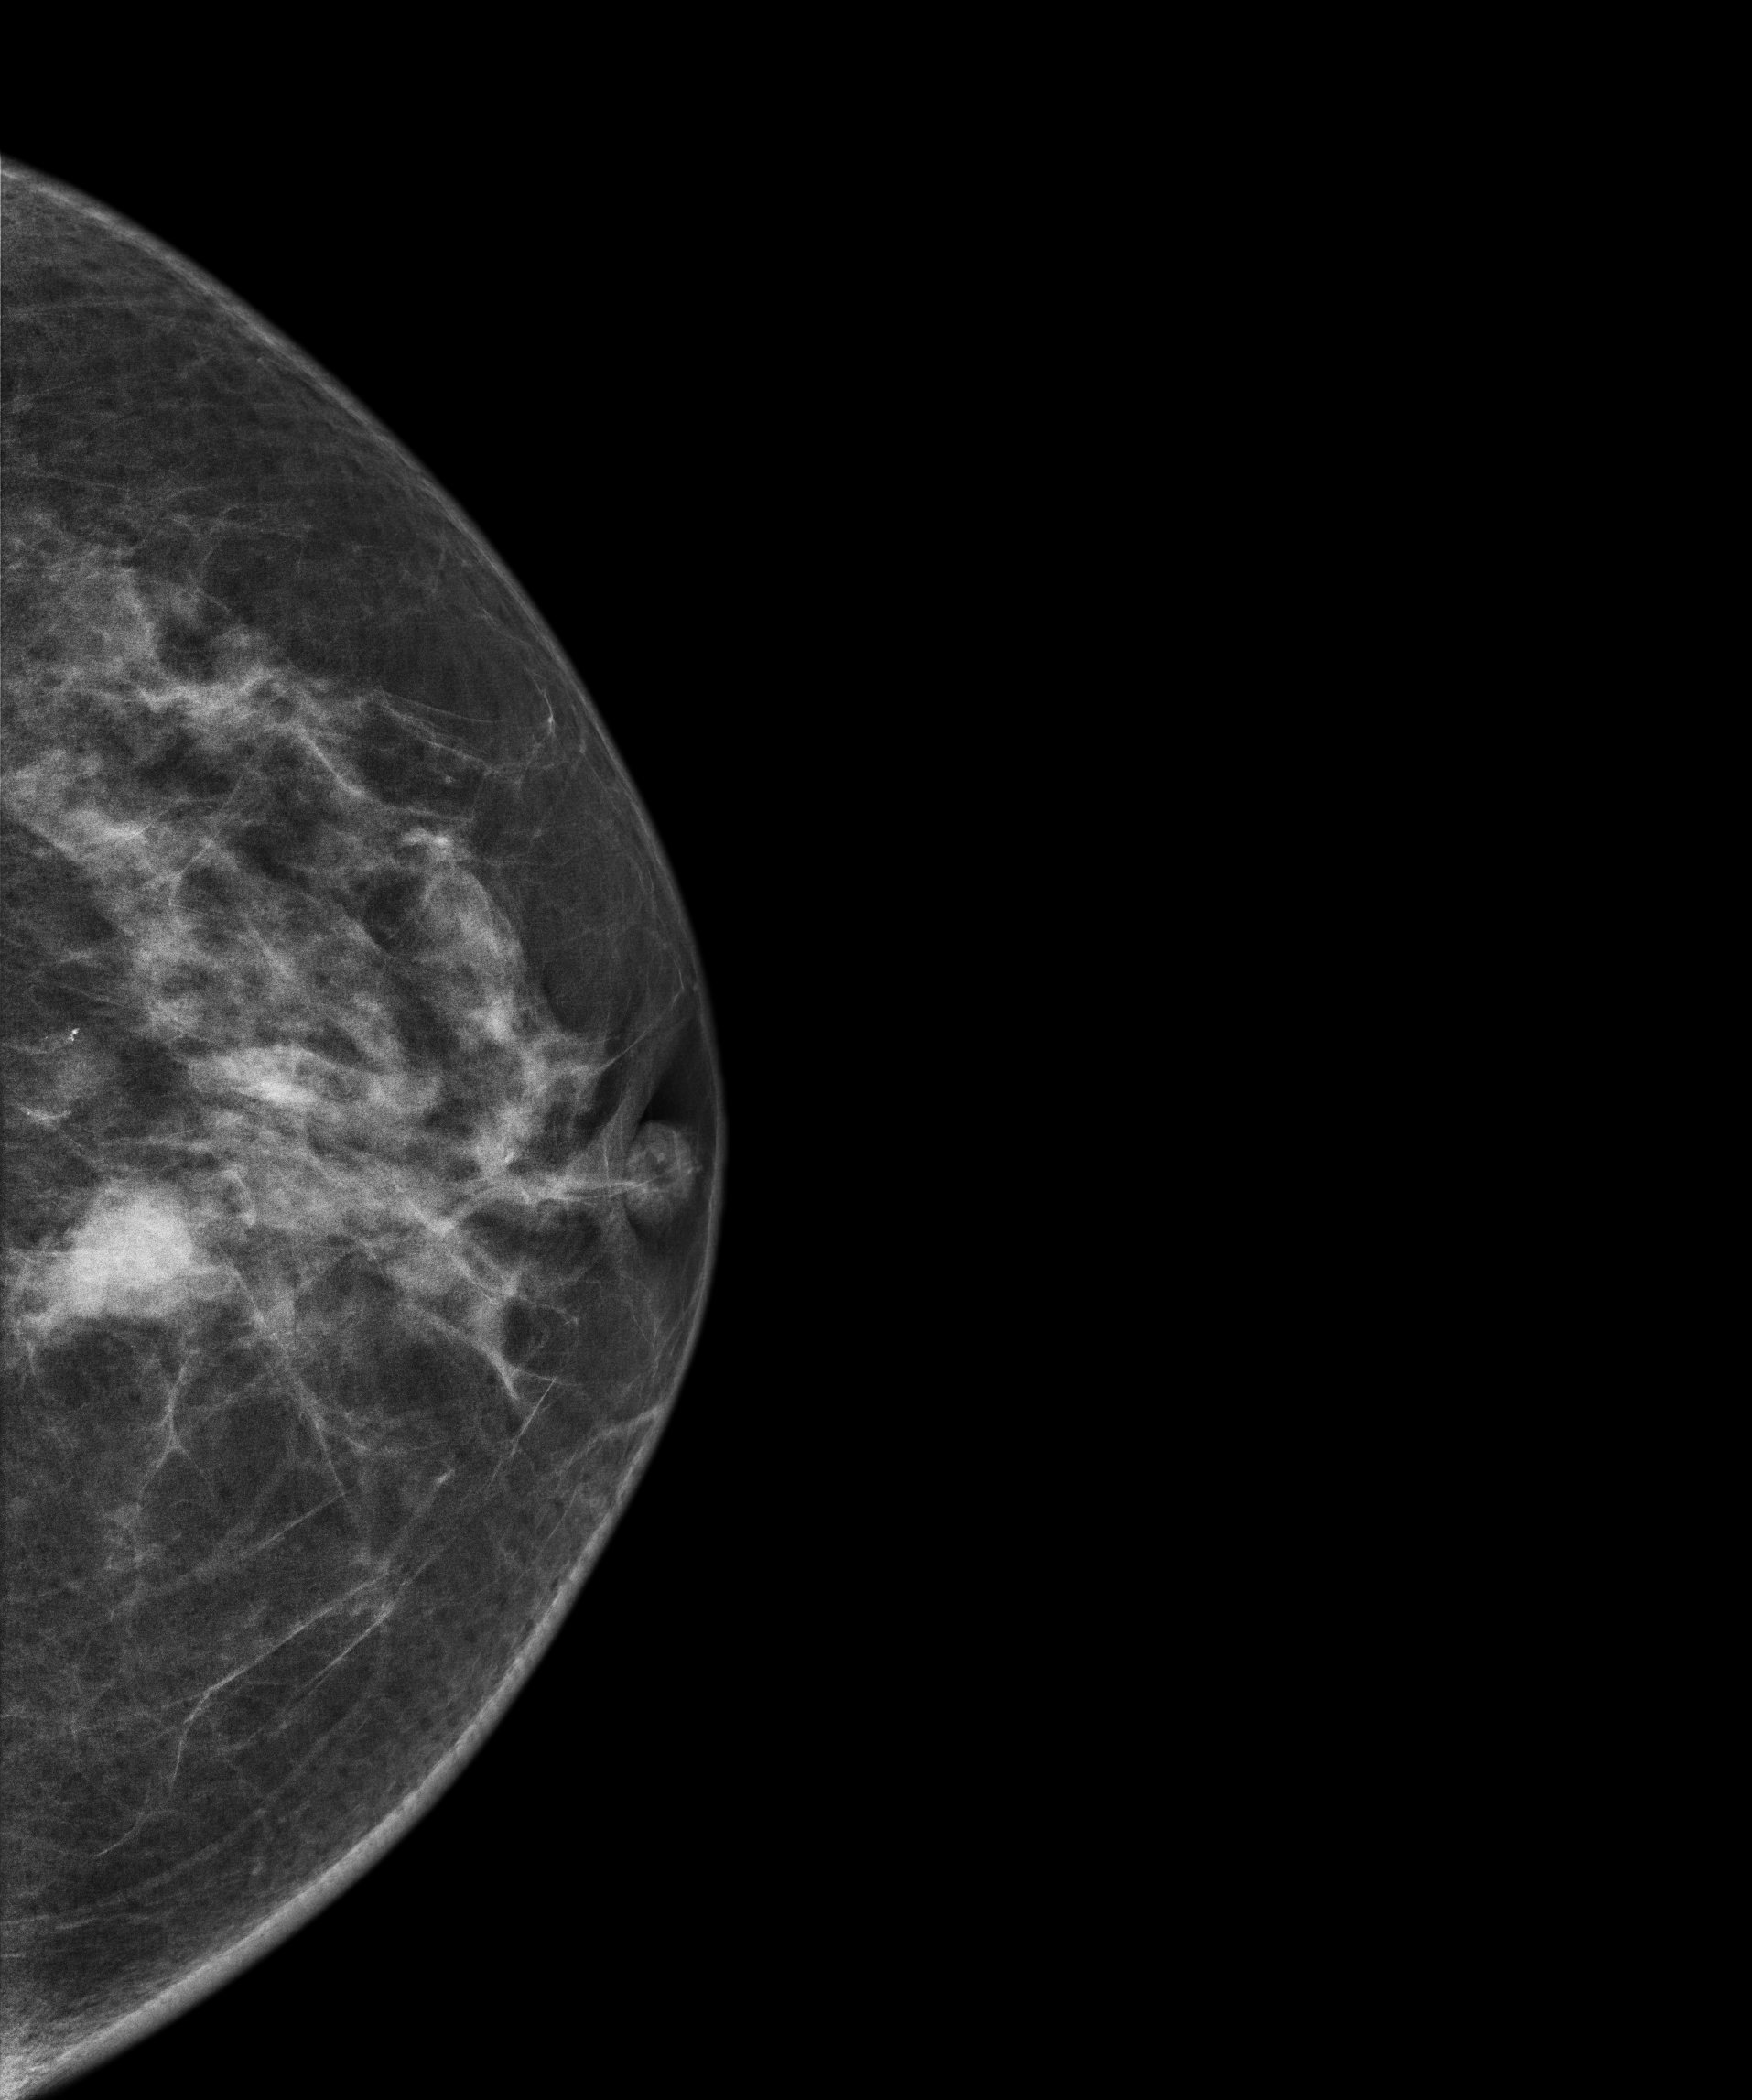
Mammogram — left cranio-caudal. 78-year-old patient.
This breast has a mass, pathology-confirmed malignant.